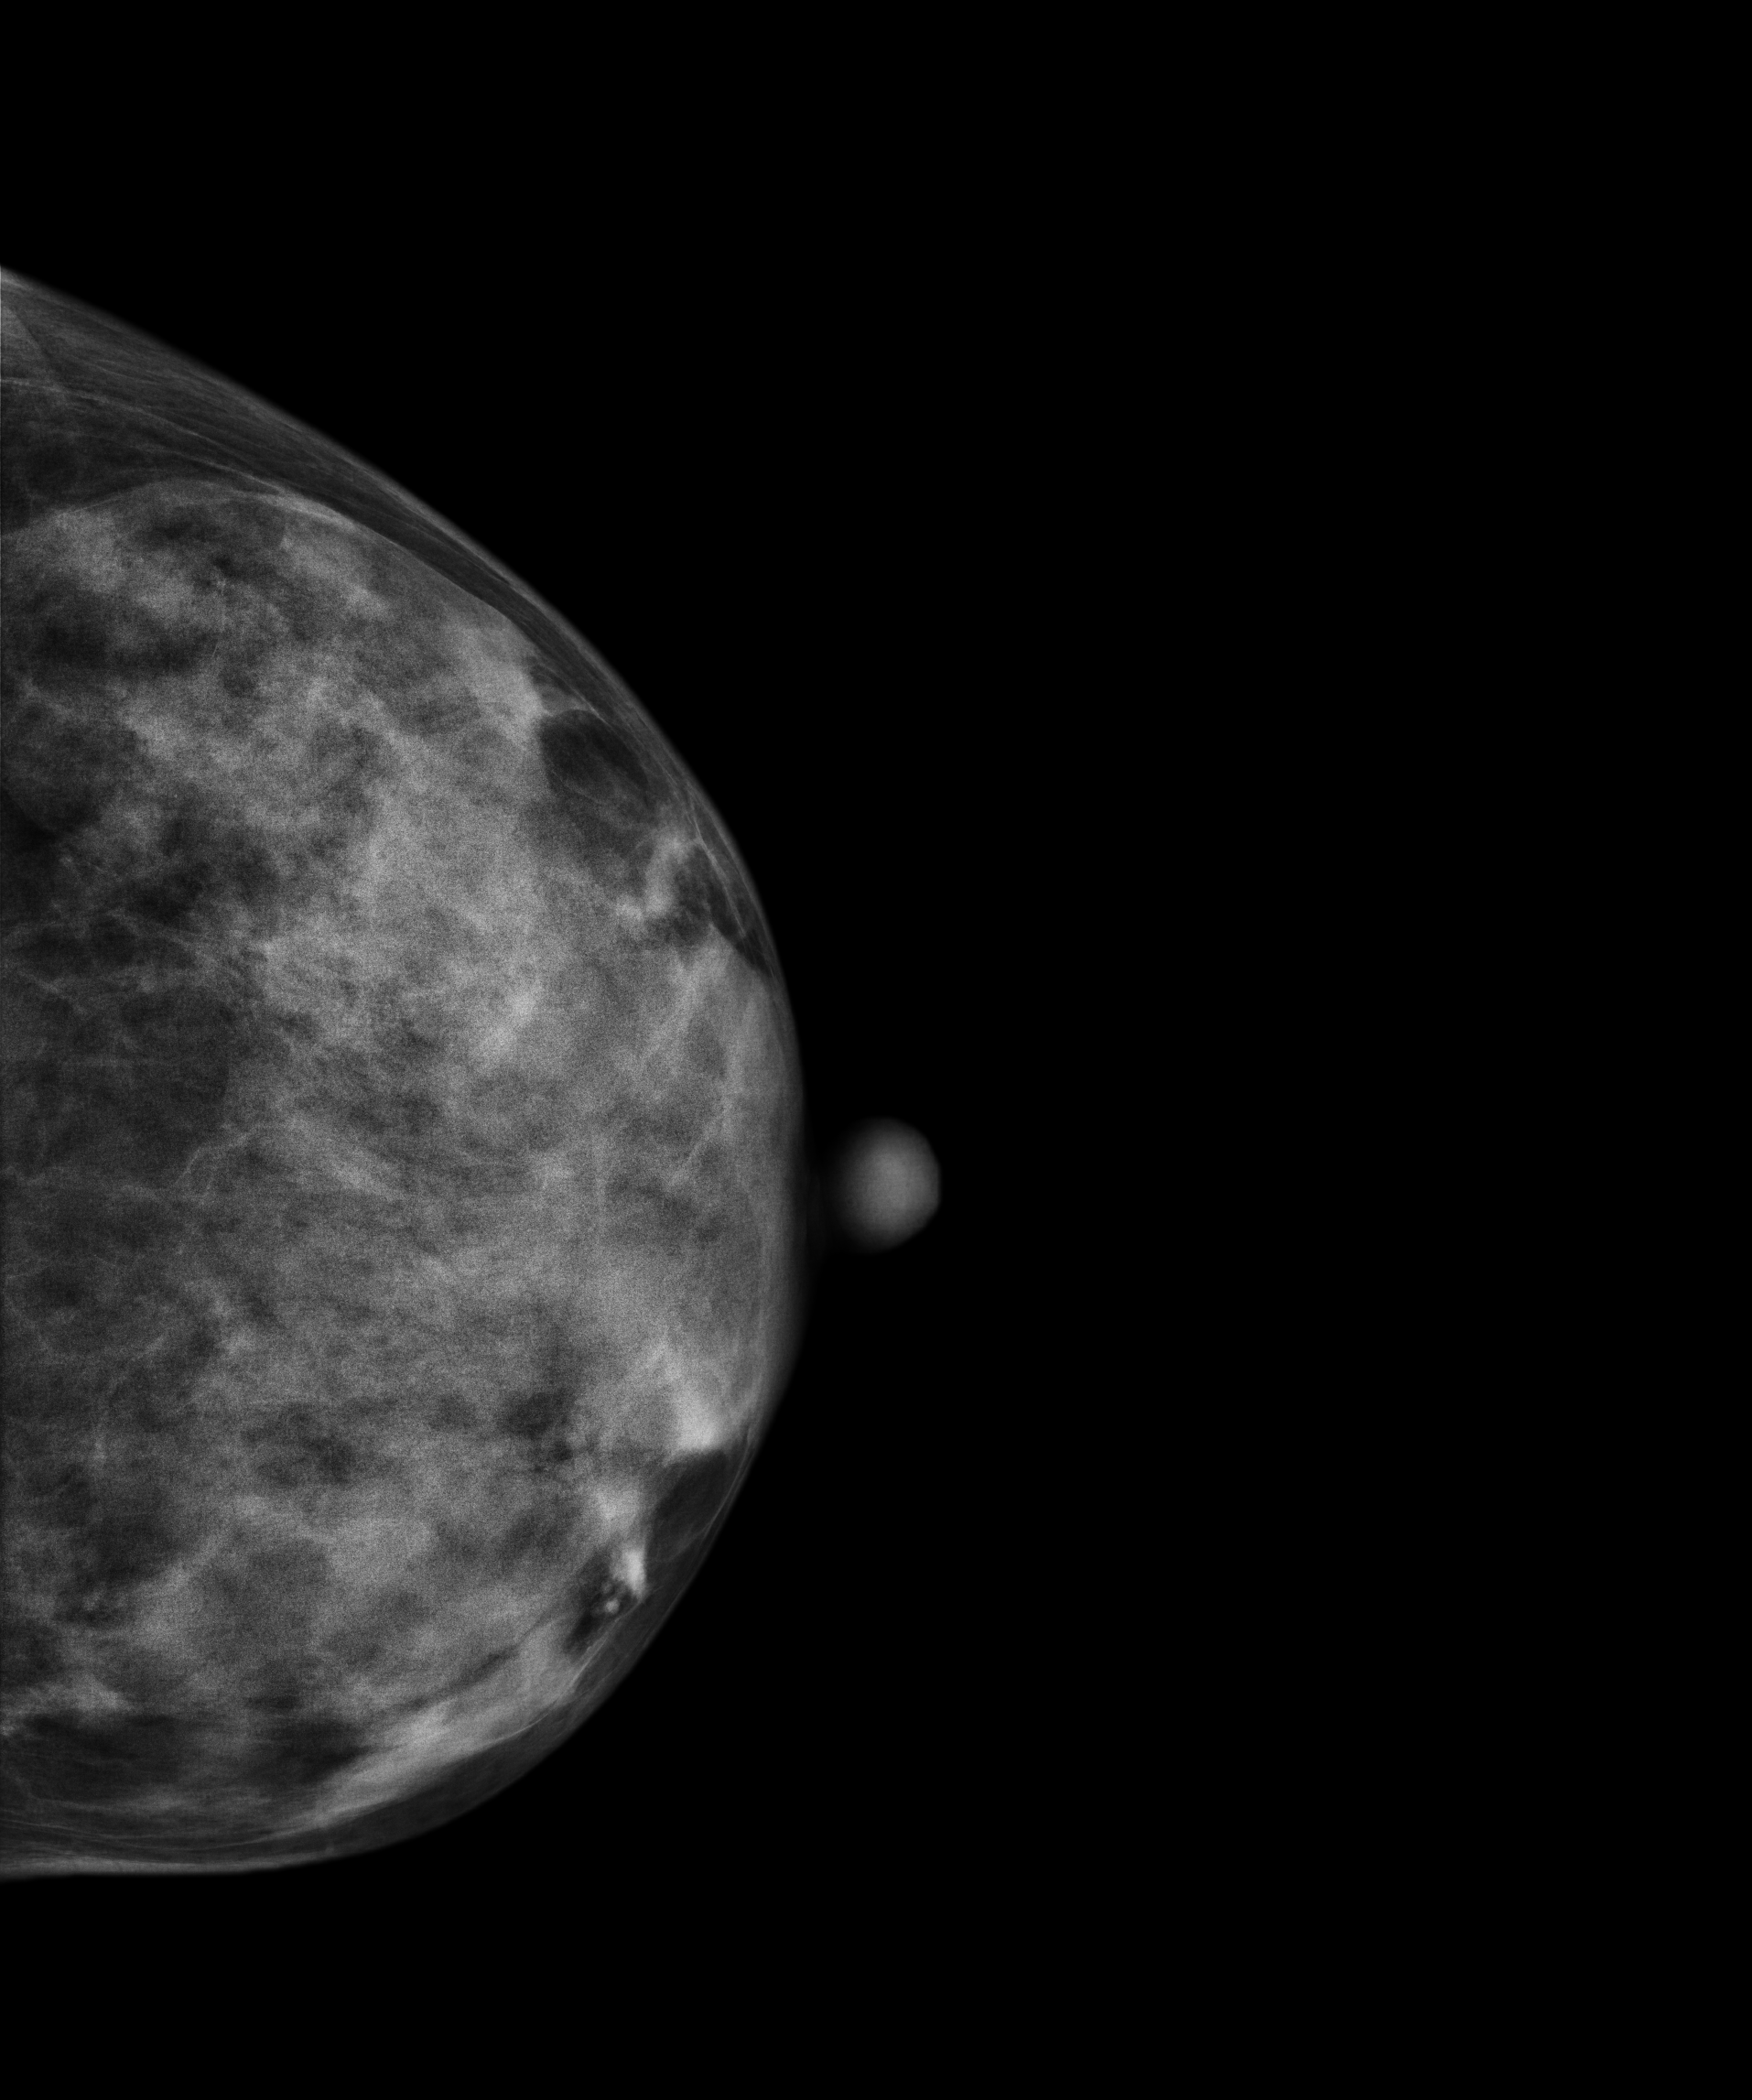
Left-breast mammogram, cranio-caudal. 41 y/o patient.
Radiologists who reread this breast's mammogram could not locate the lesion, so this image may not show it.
This breast has a mass, histologically confirmed benign.